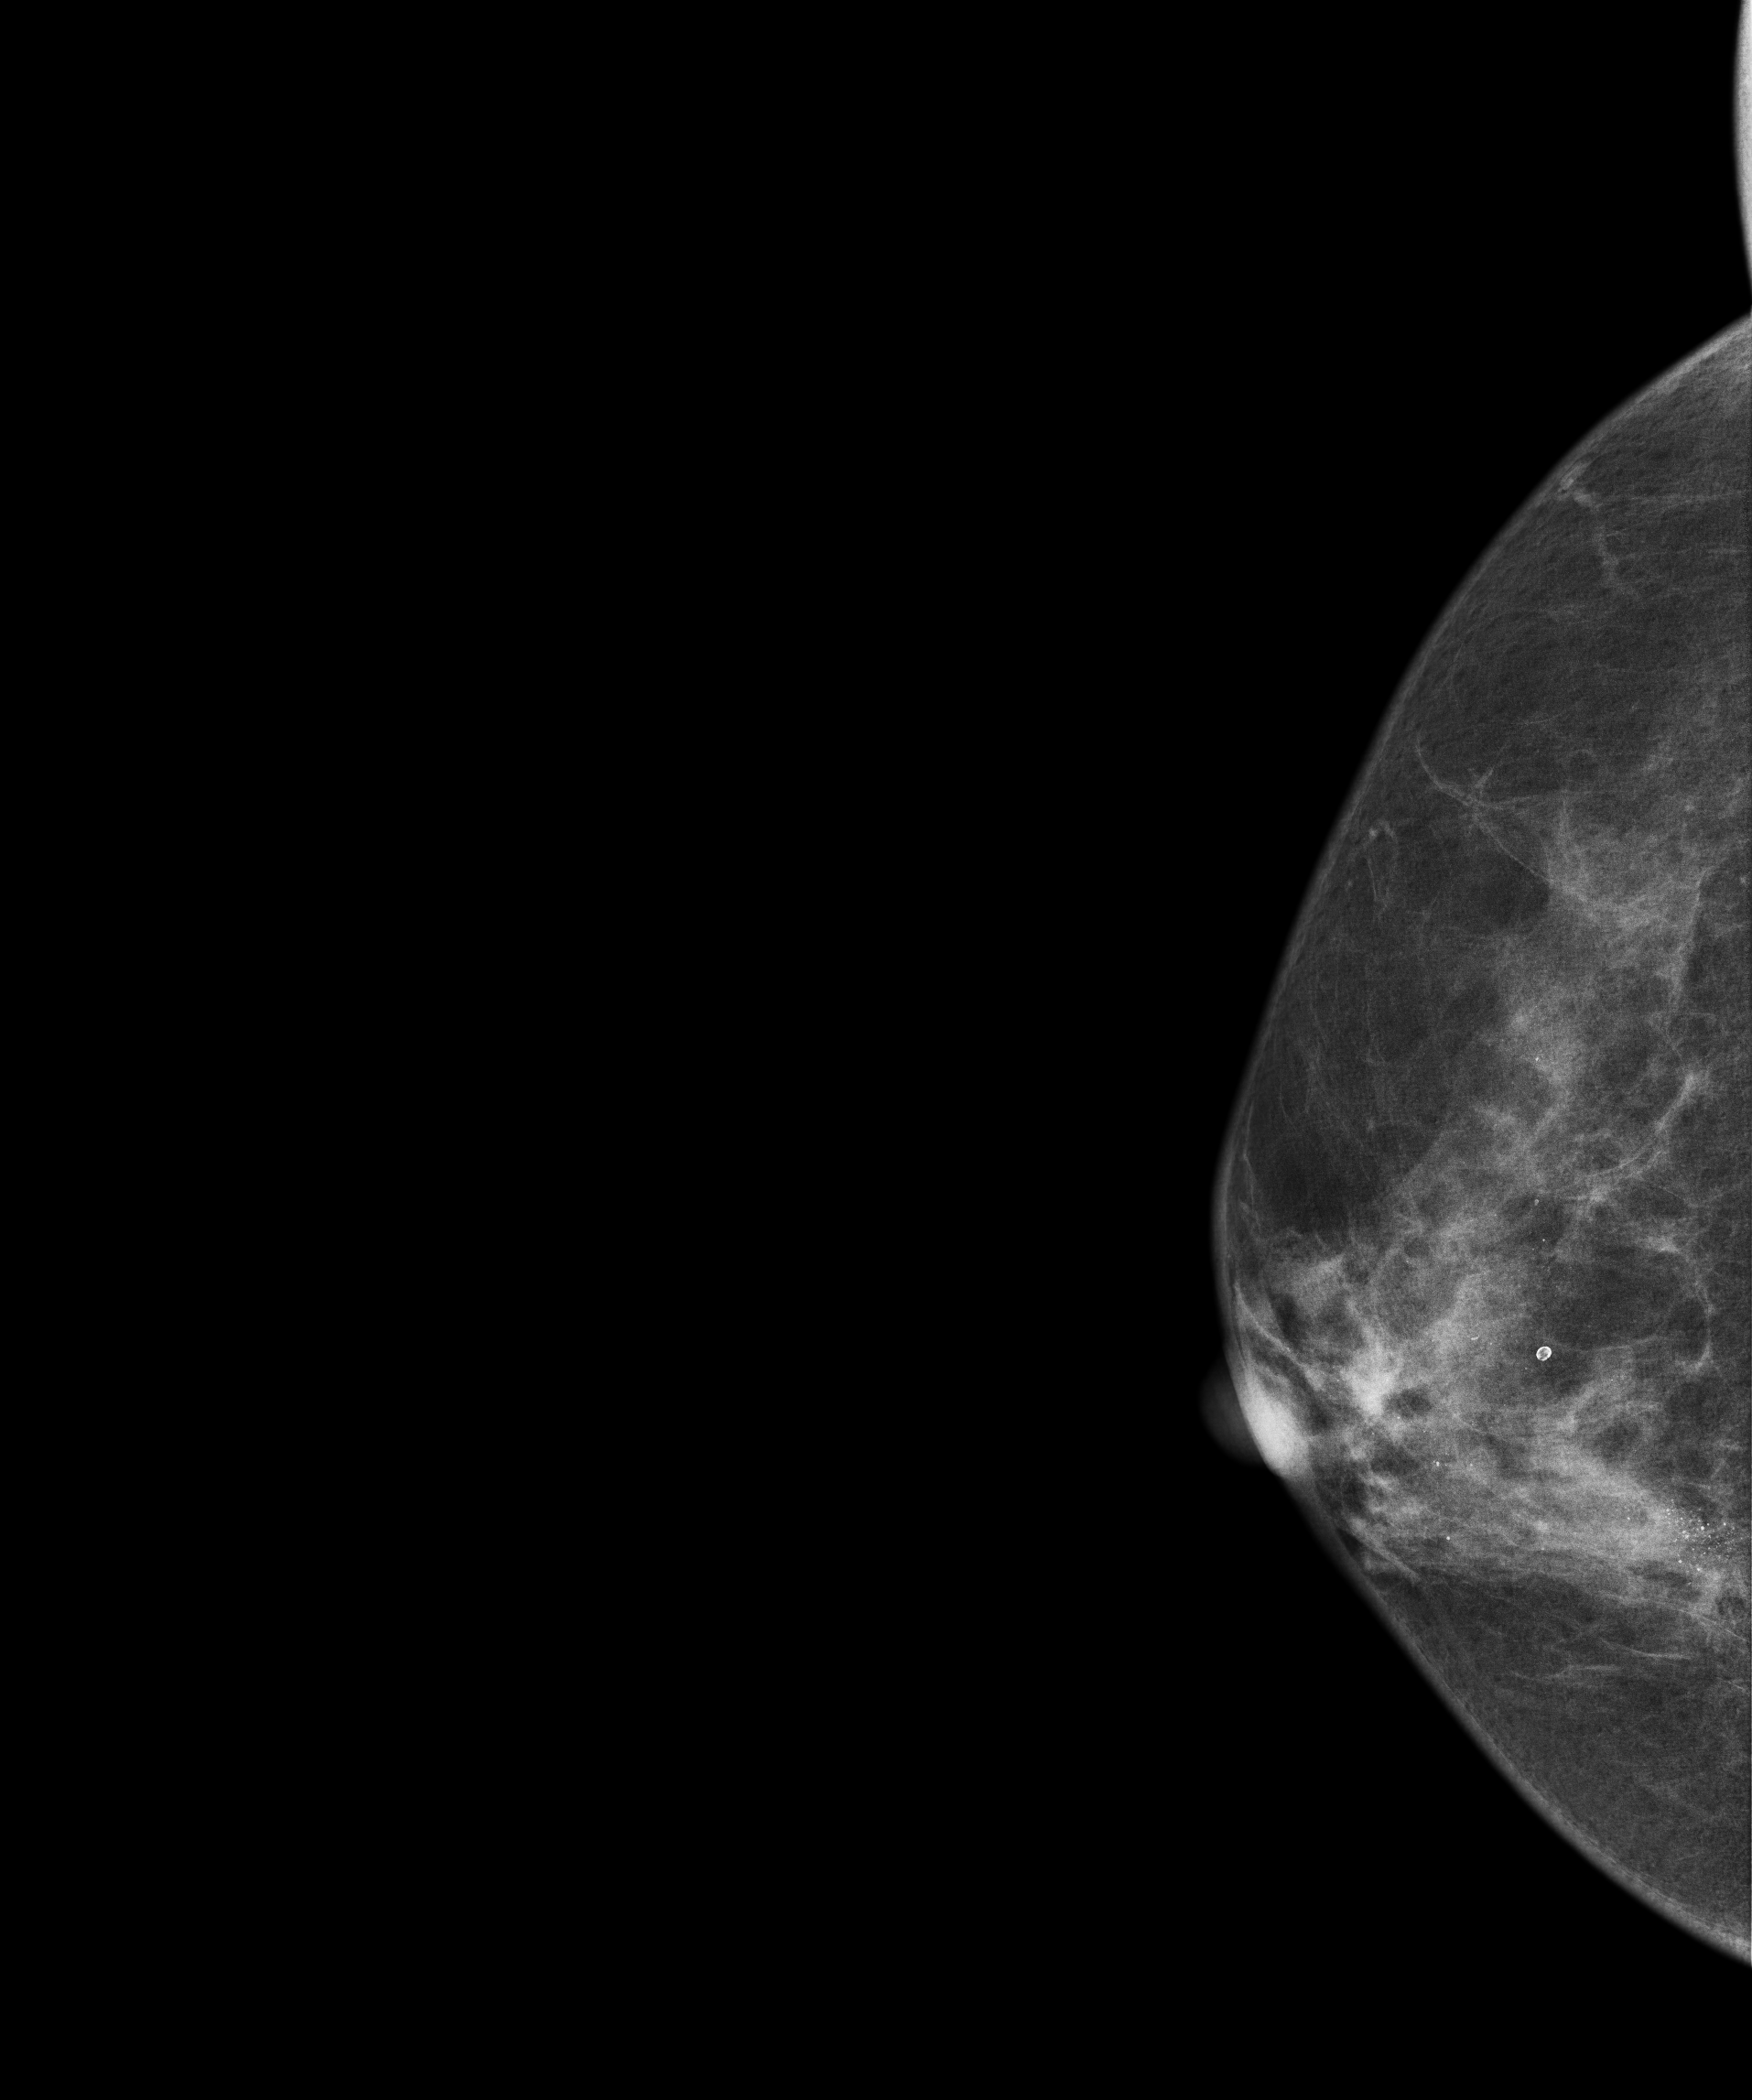
Mammogram — right CC. 57-year-old patient.
This breast has calcifications, biopsy-confirmed benign.